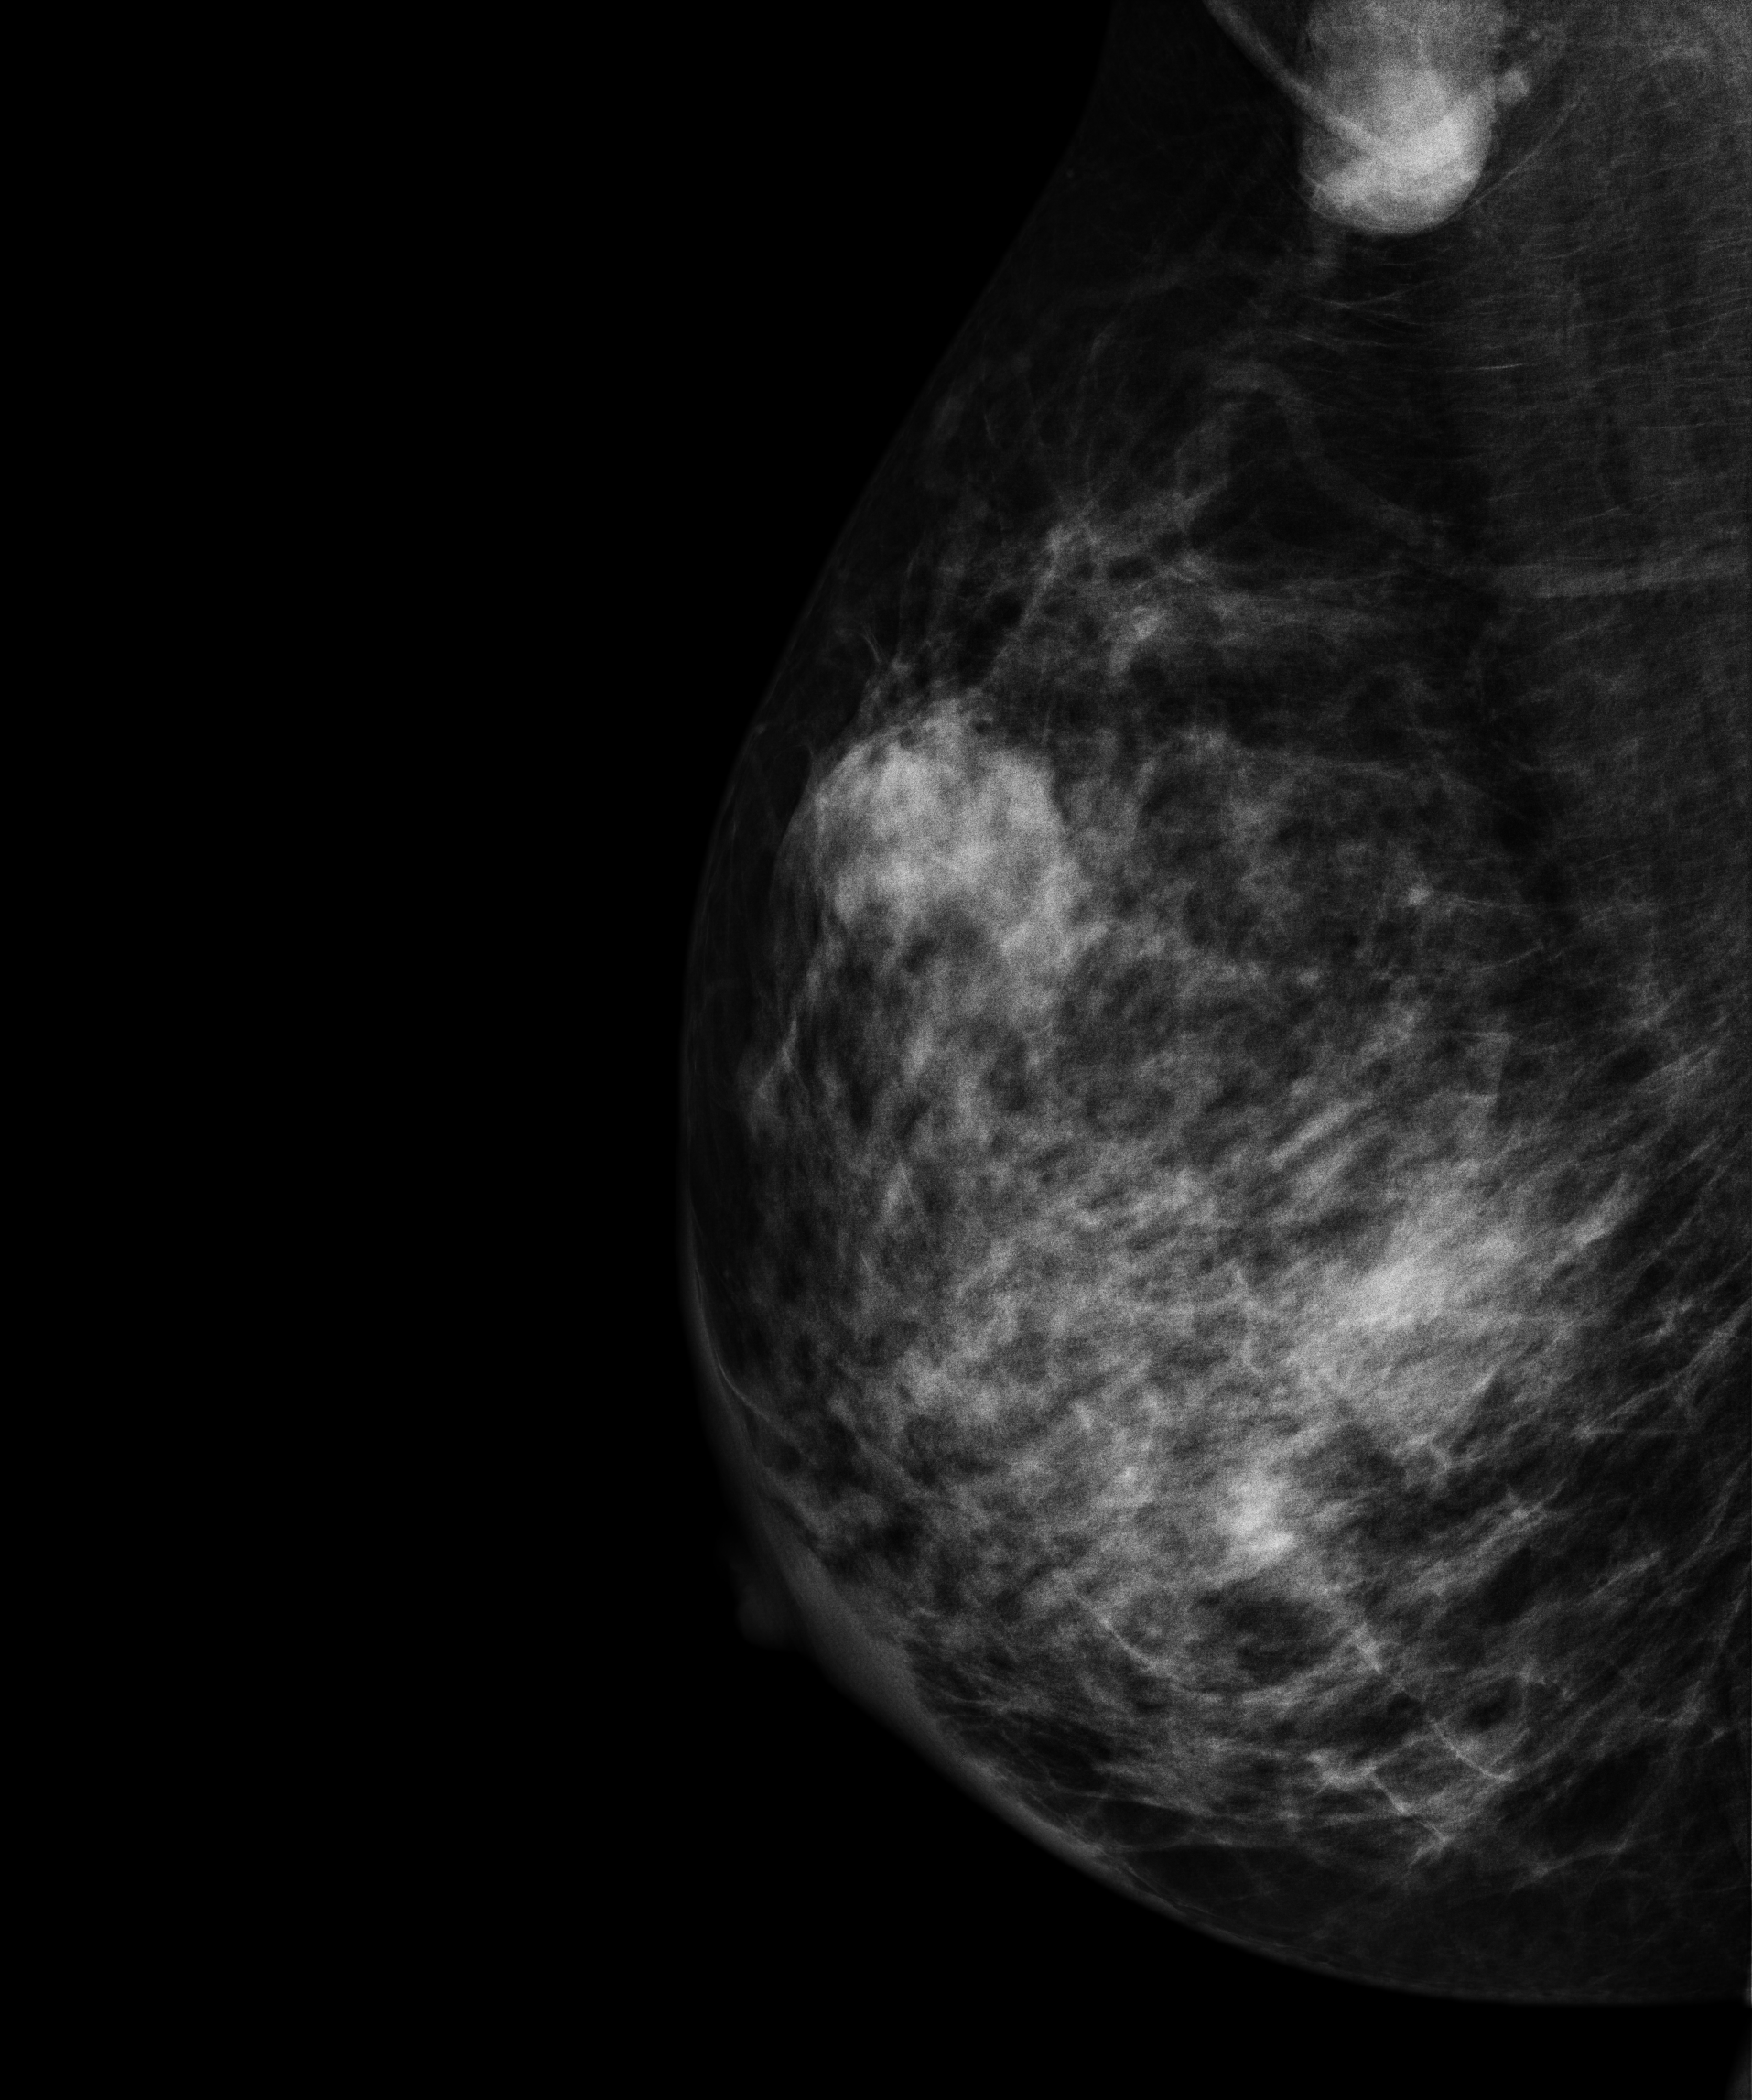
Mammogram — right medio-lateral oblique. 39 y/o patient.
This breast has a mass, histologically confirmed malignant.